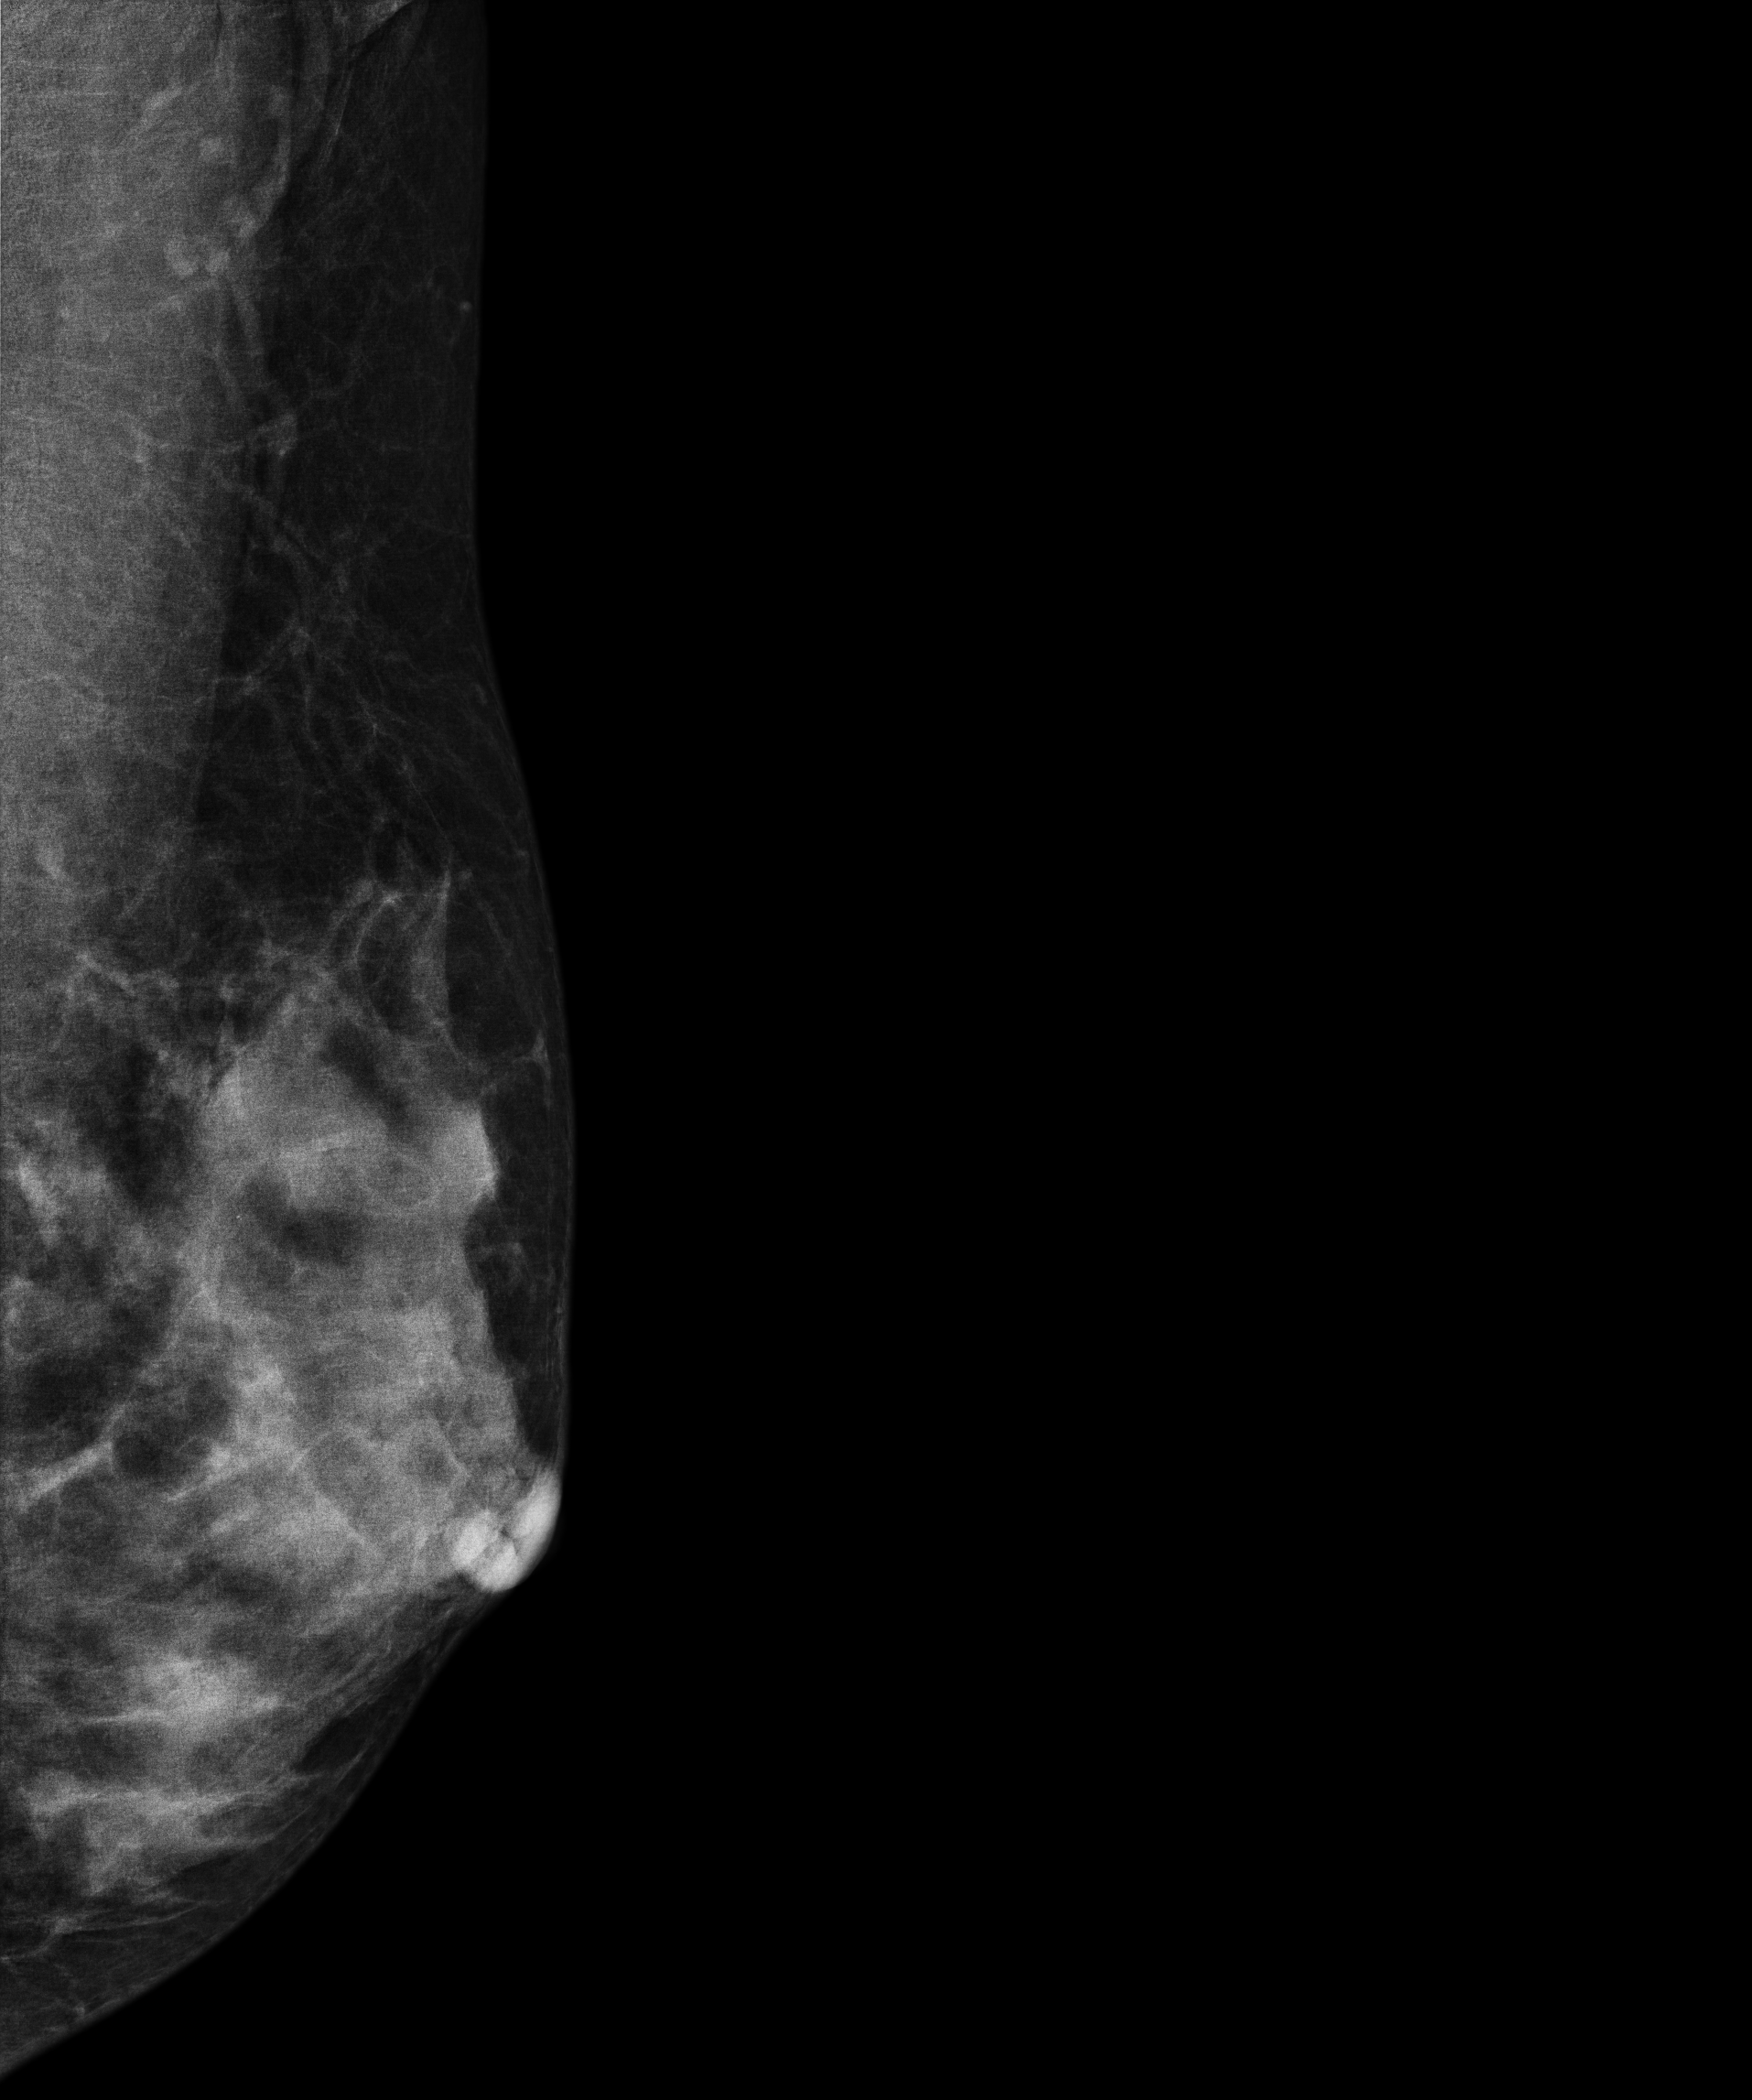
Digital mammography. Left breast, MLO projection. Patient age 32.
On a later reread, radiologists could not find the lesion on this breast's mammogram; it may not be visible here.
This breast has a mass, pathology-confirmed benign.